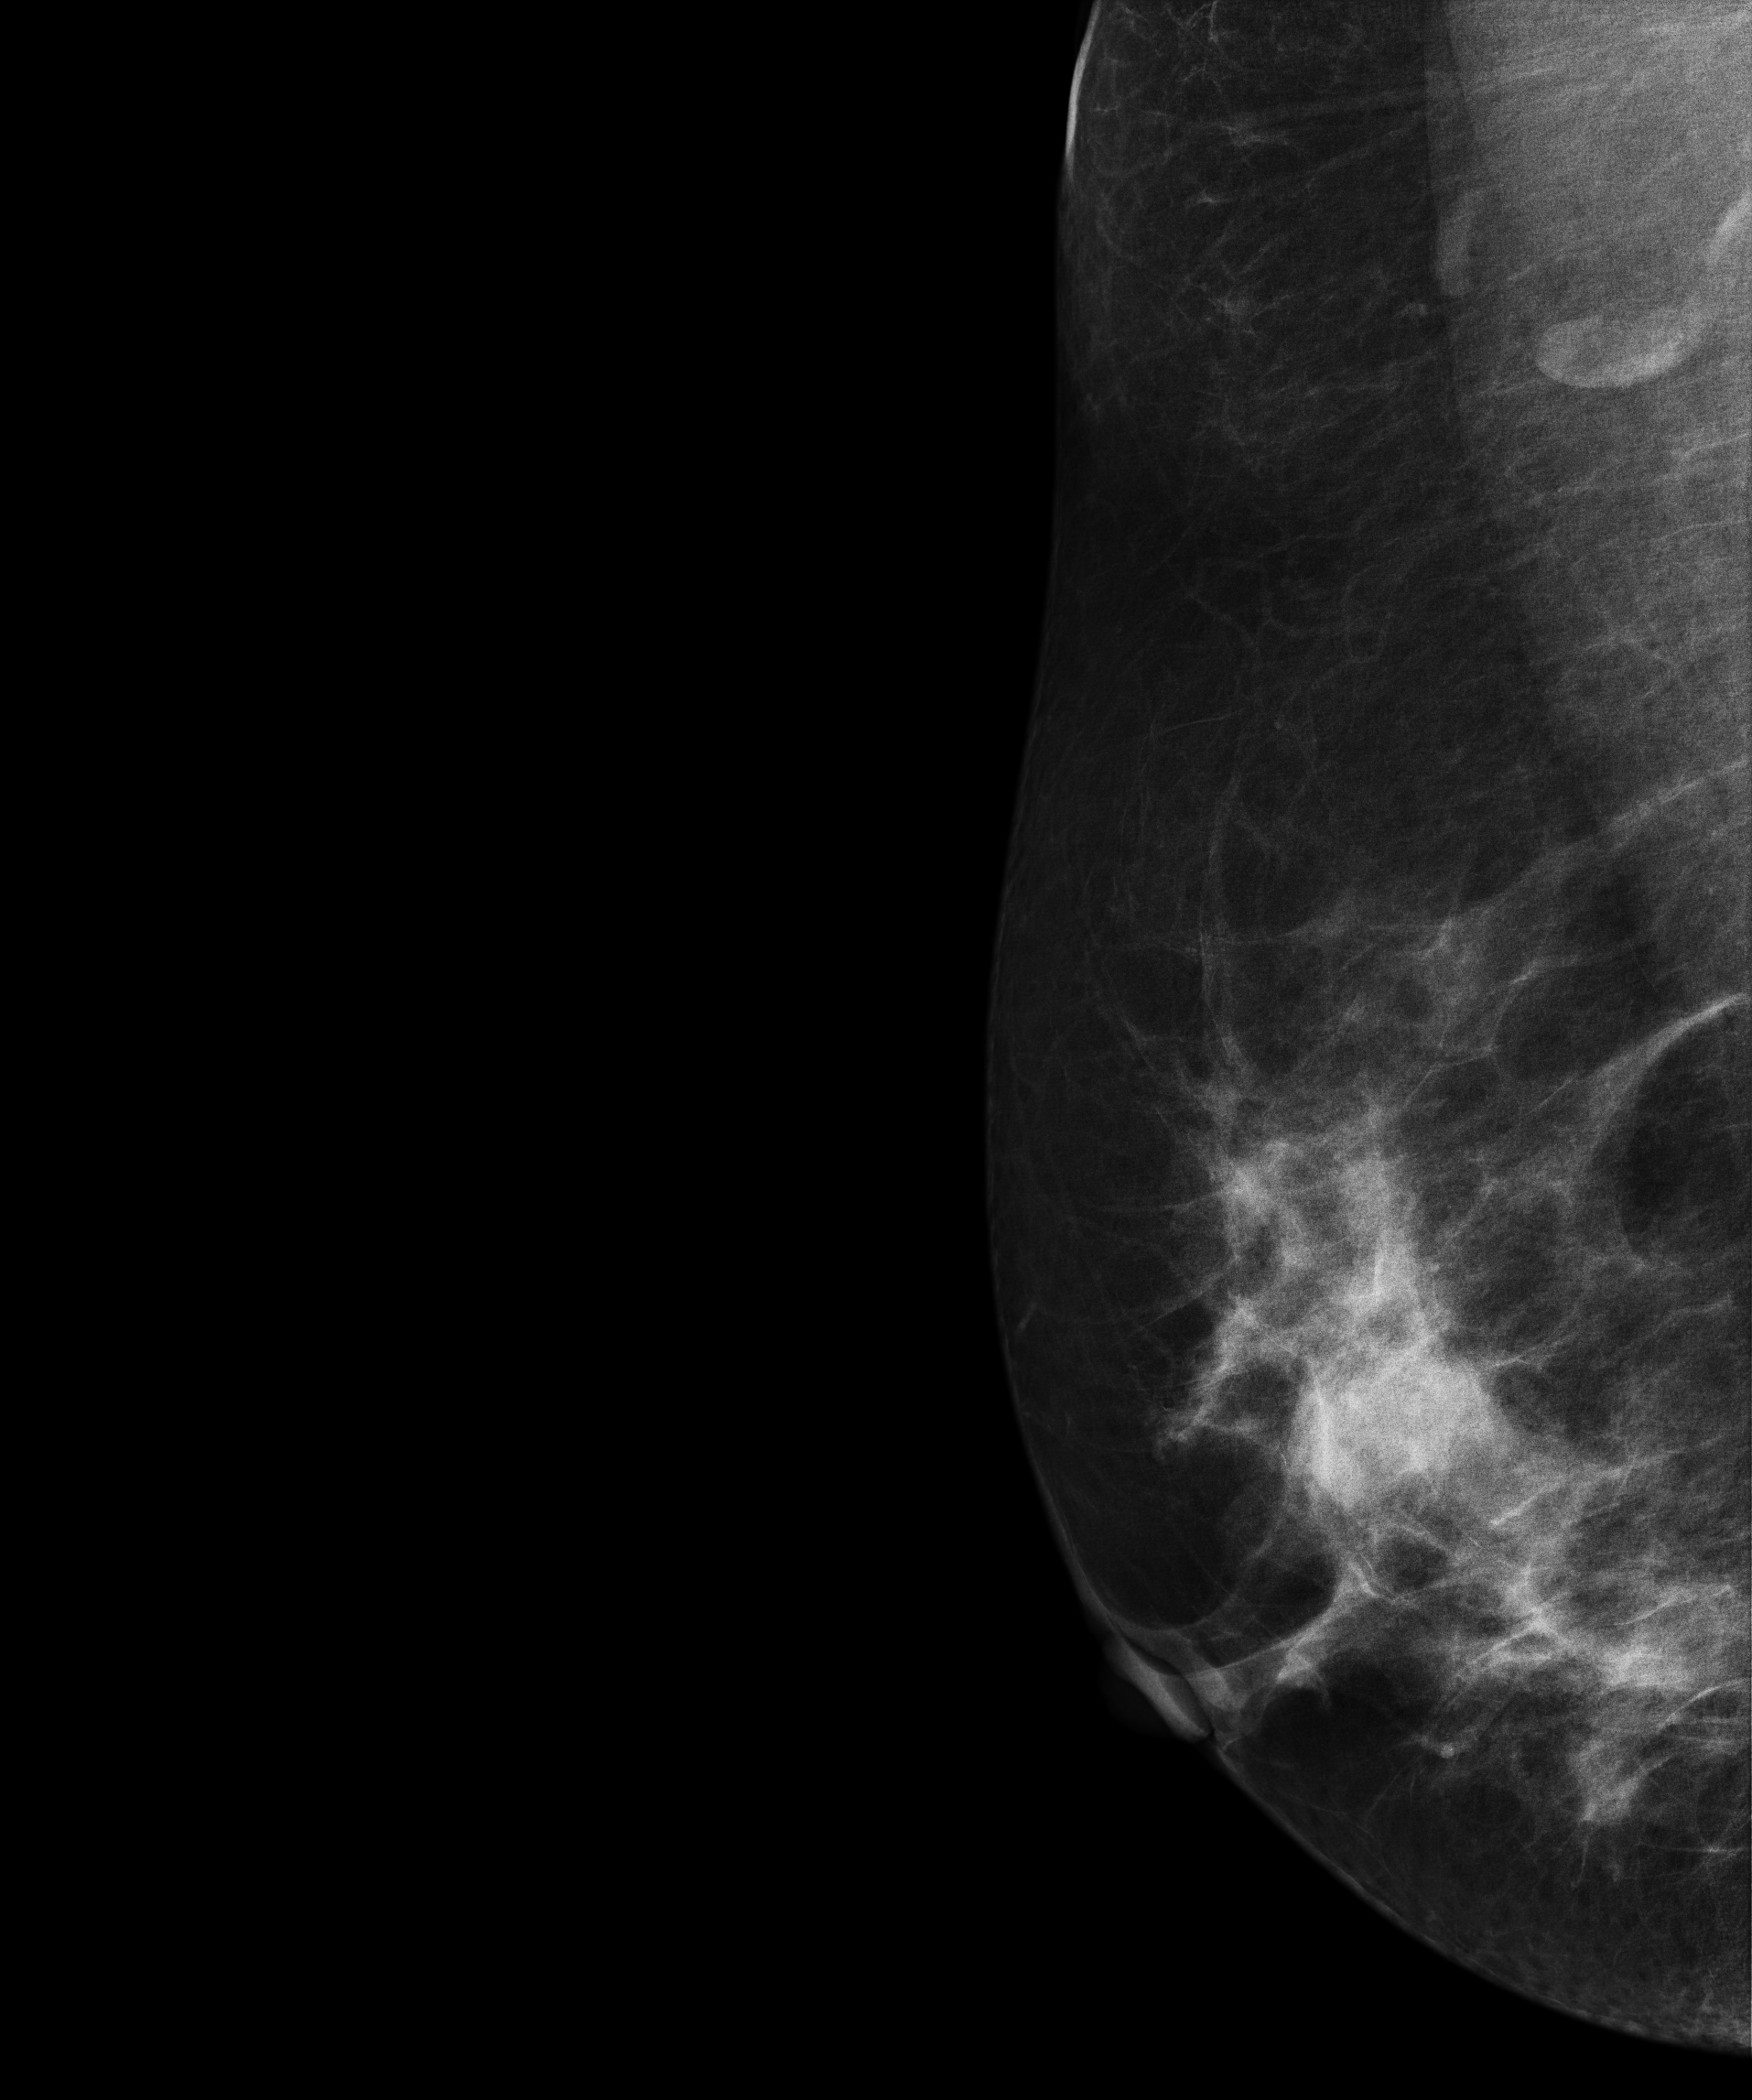
Digital mammography. Right breast, medio-lateral oblique projection. 44-year-old patient.
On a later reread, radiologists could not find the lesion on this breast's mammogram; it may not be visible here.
This breast has a mass, biopsy-confirmed benign.